Mammogram — right MLO. Patient age 61.
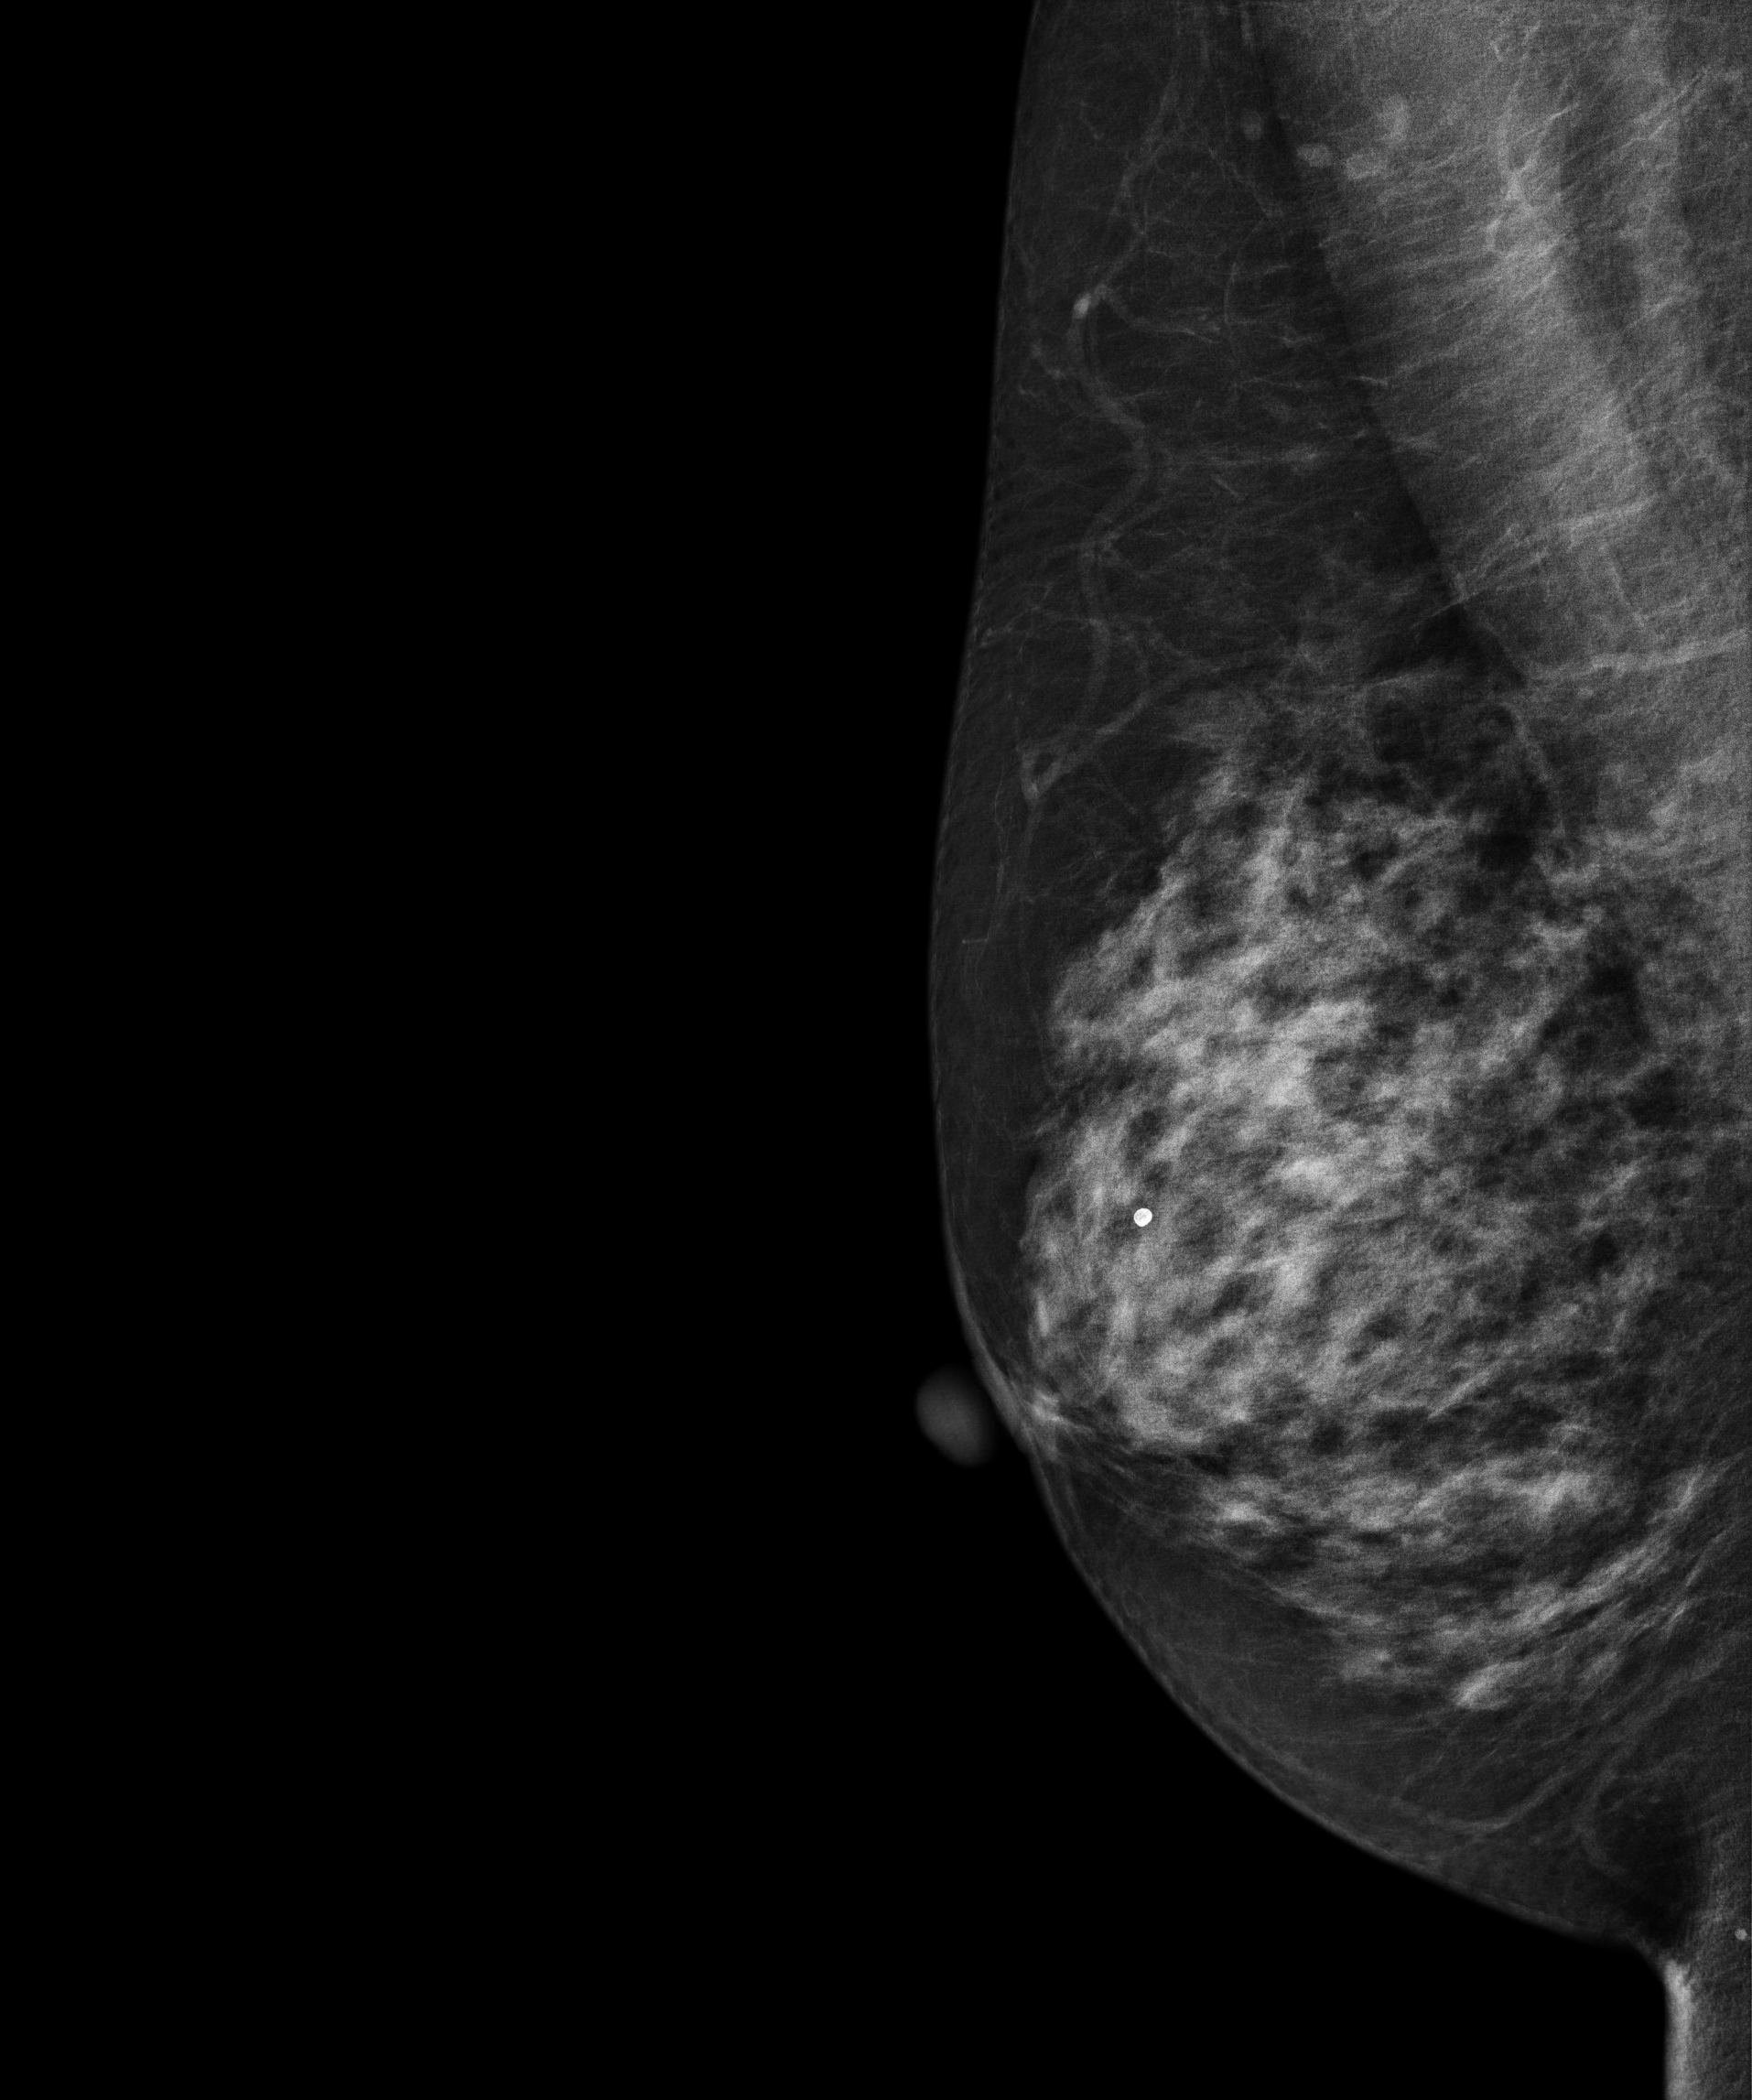
Contralateral breast — no documented abnormality on this side.